Mammogram, left breast, cranio-caudal view. 33-year-old patient.
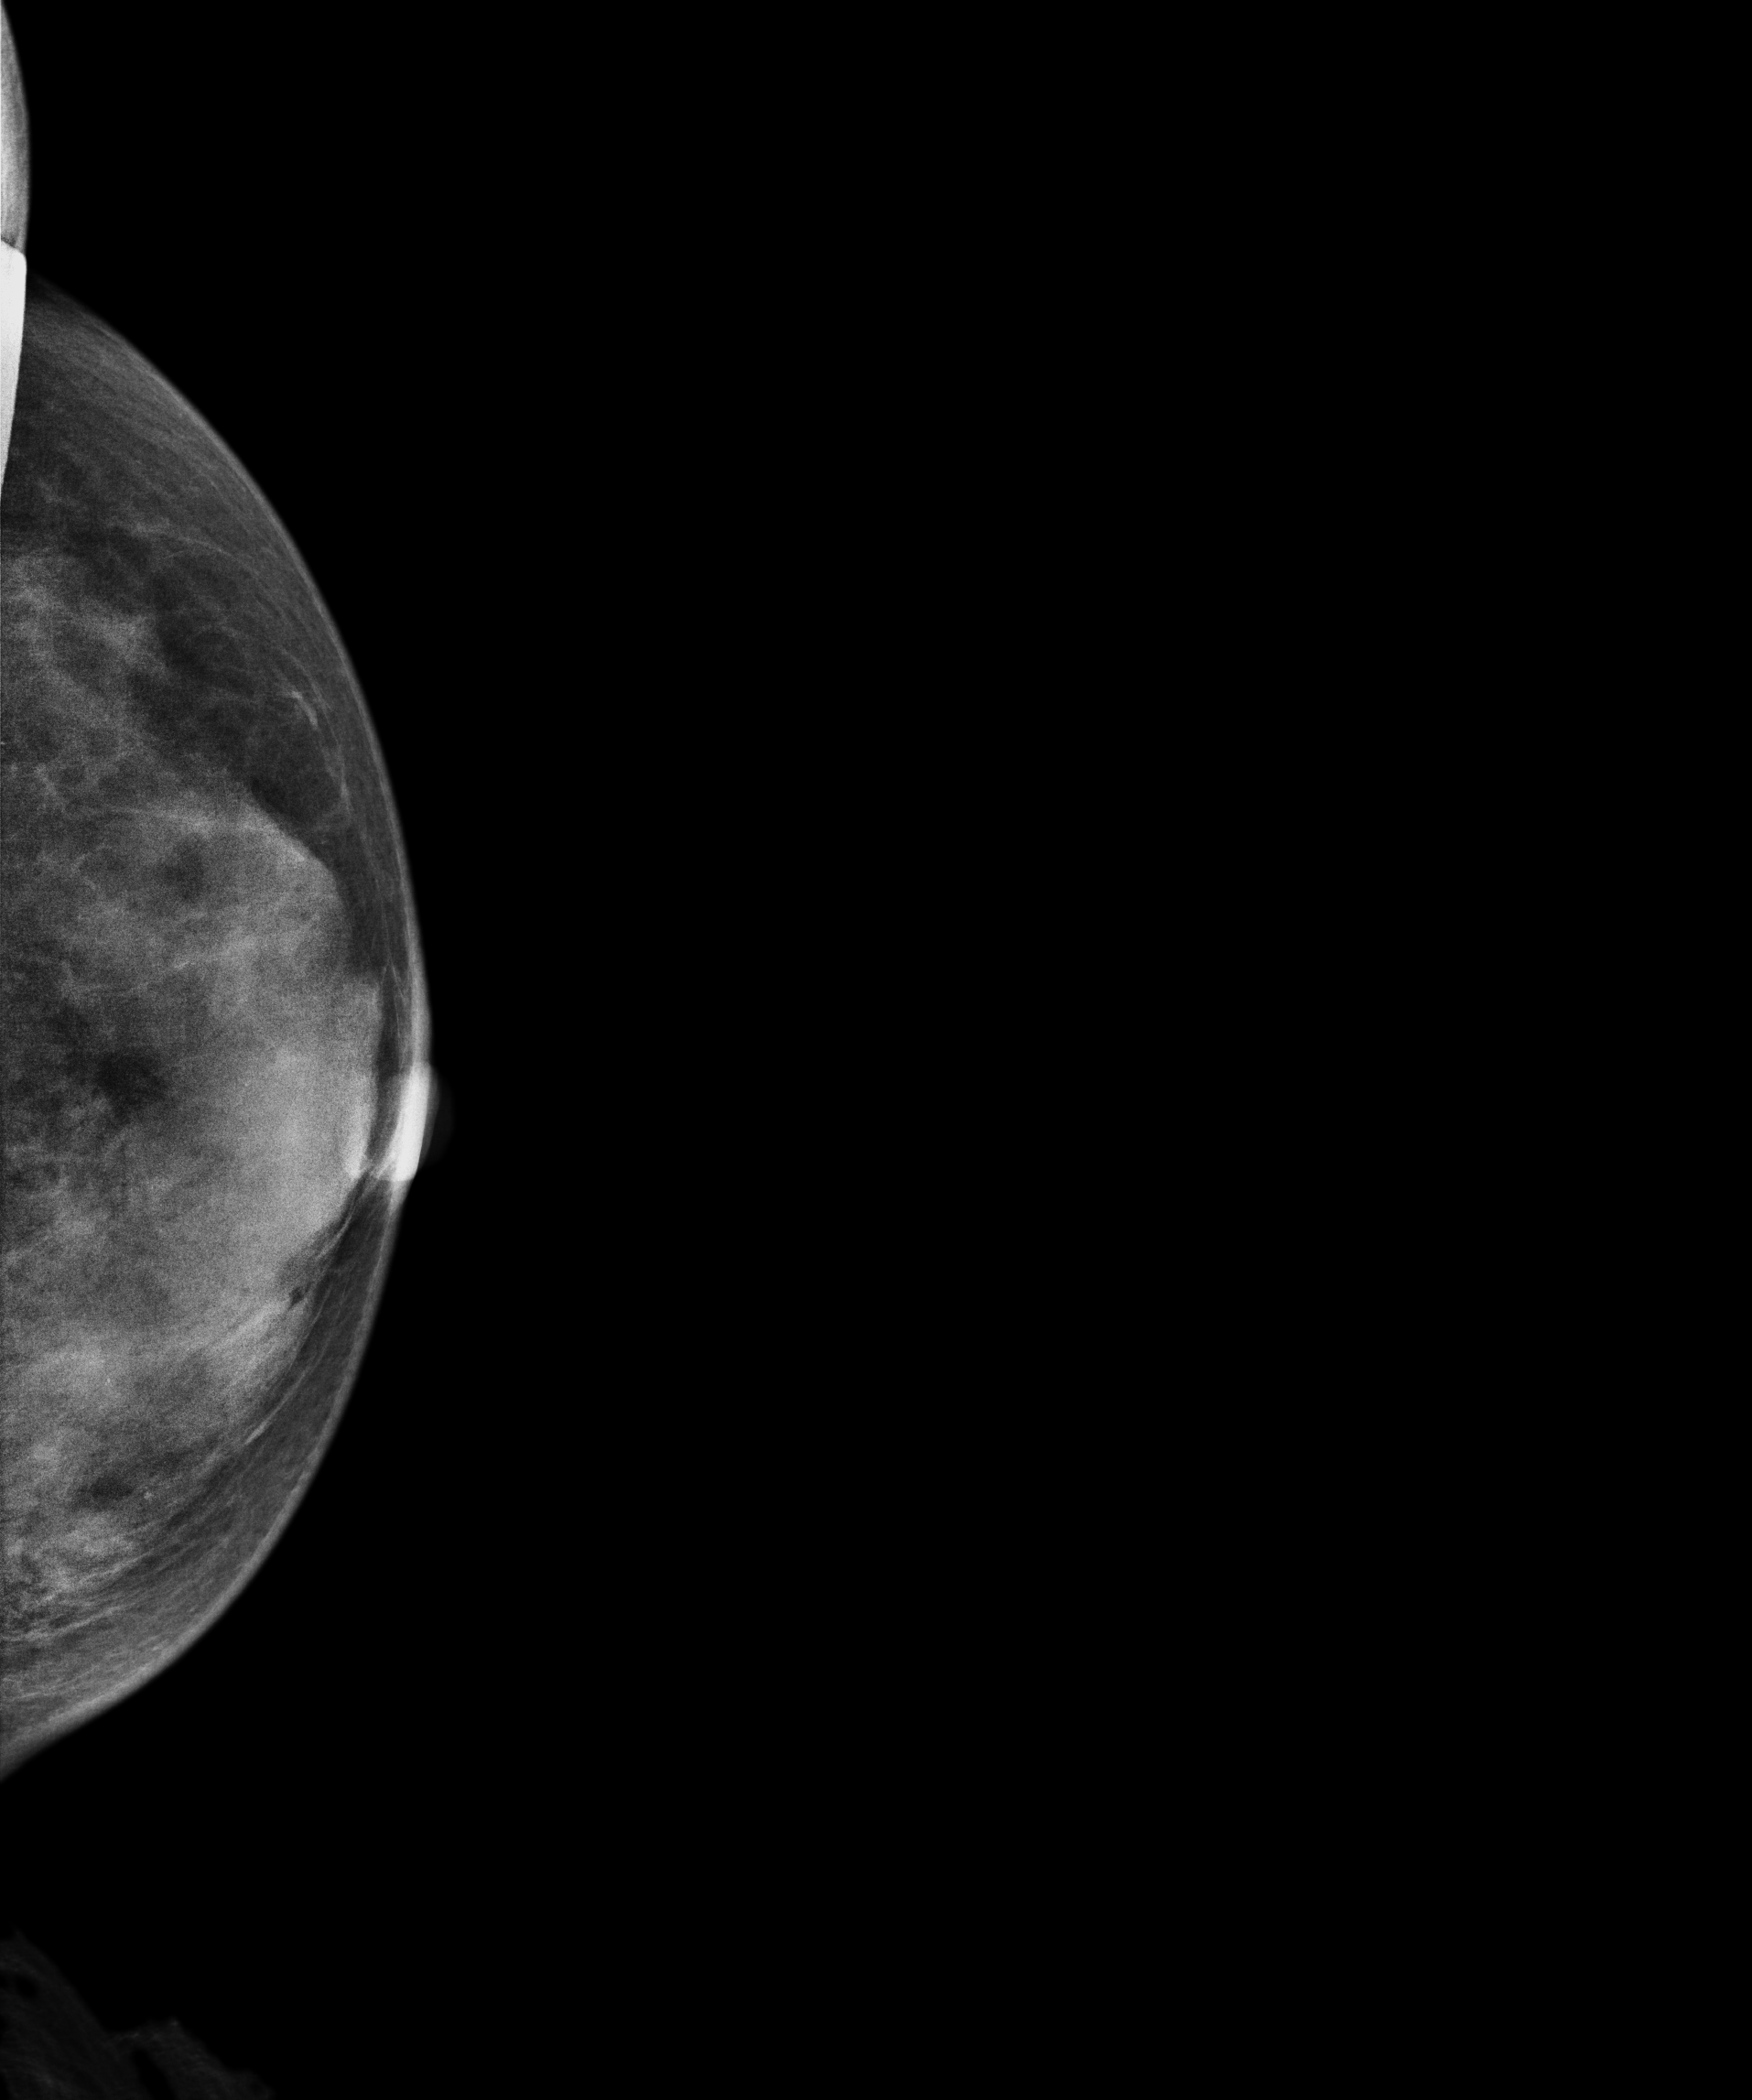
Contralateral breast — no documented abnormality on this side.